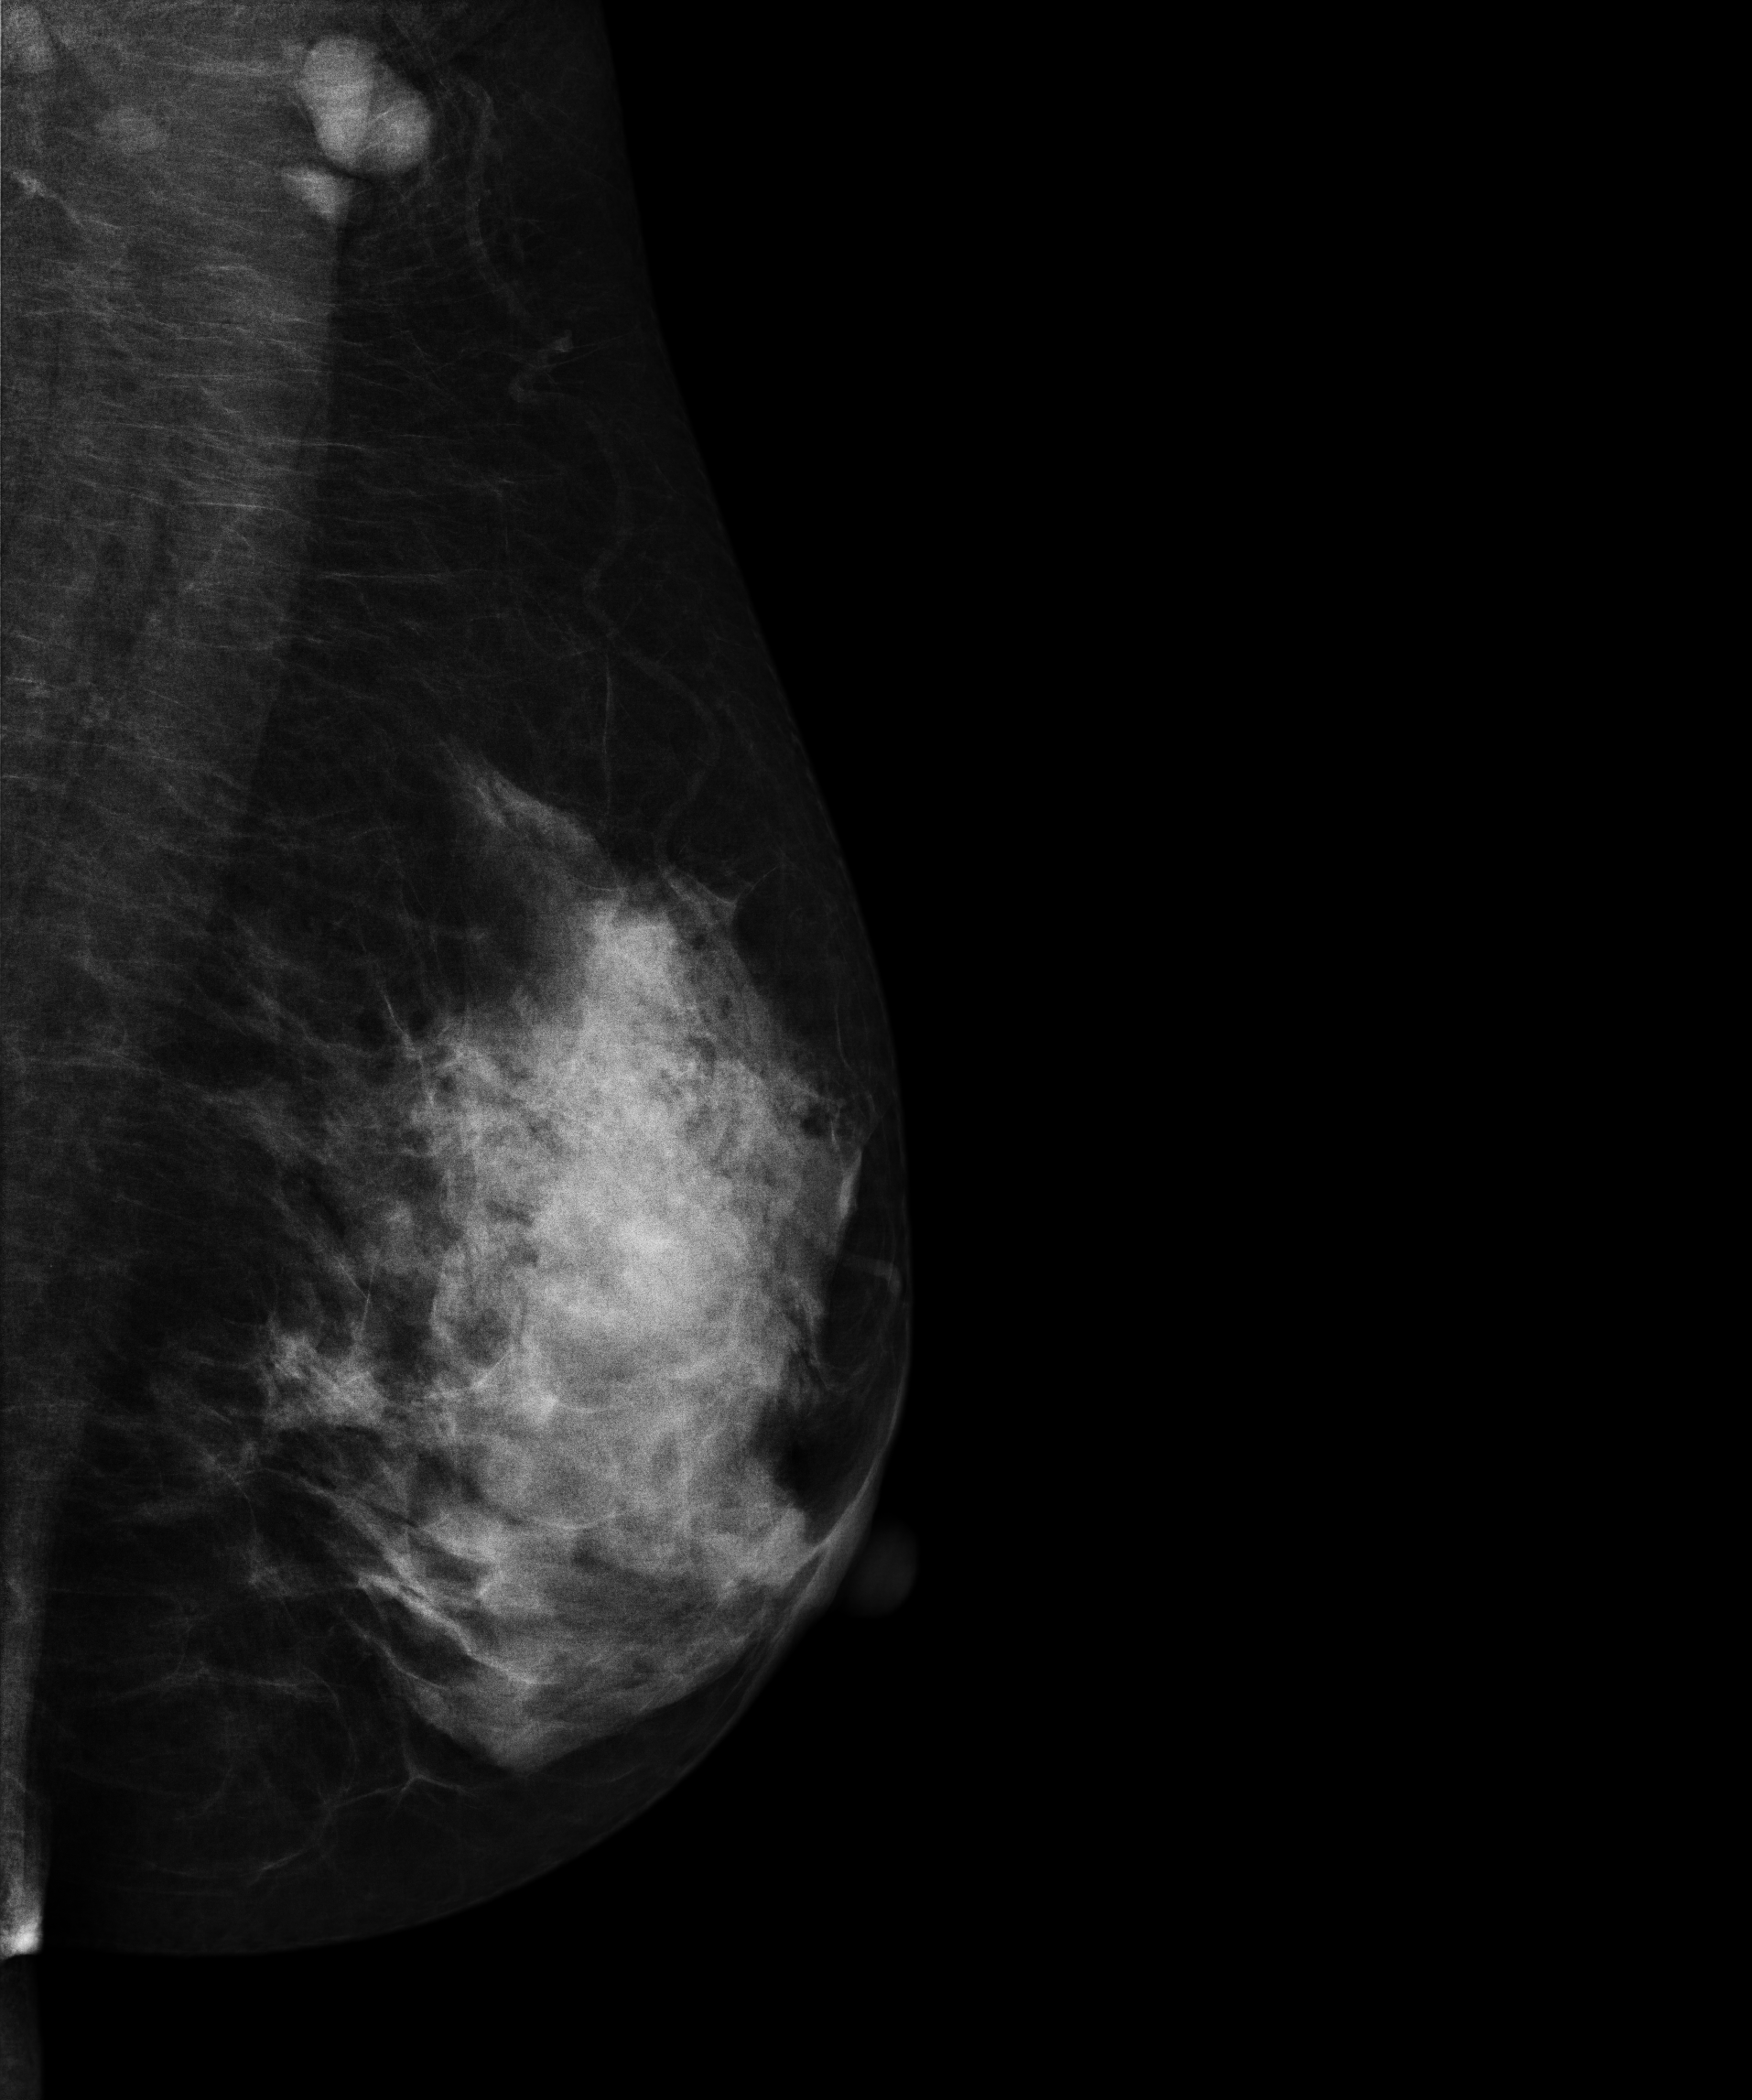
Digital mammography. Left breast, medio-lateral oblique projection. 53-year-old patient.
This breast has a mass, biopsy-confirmed malignant.